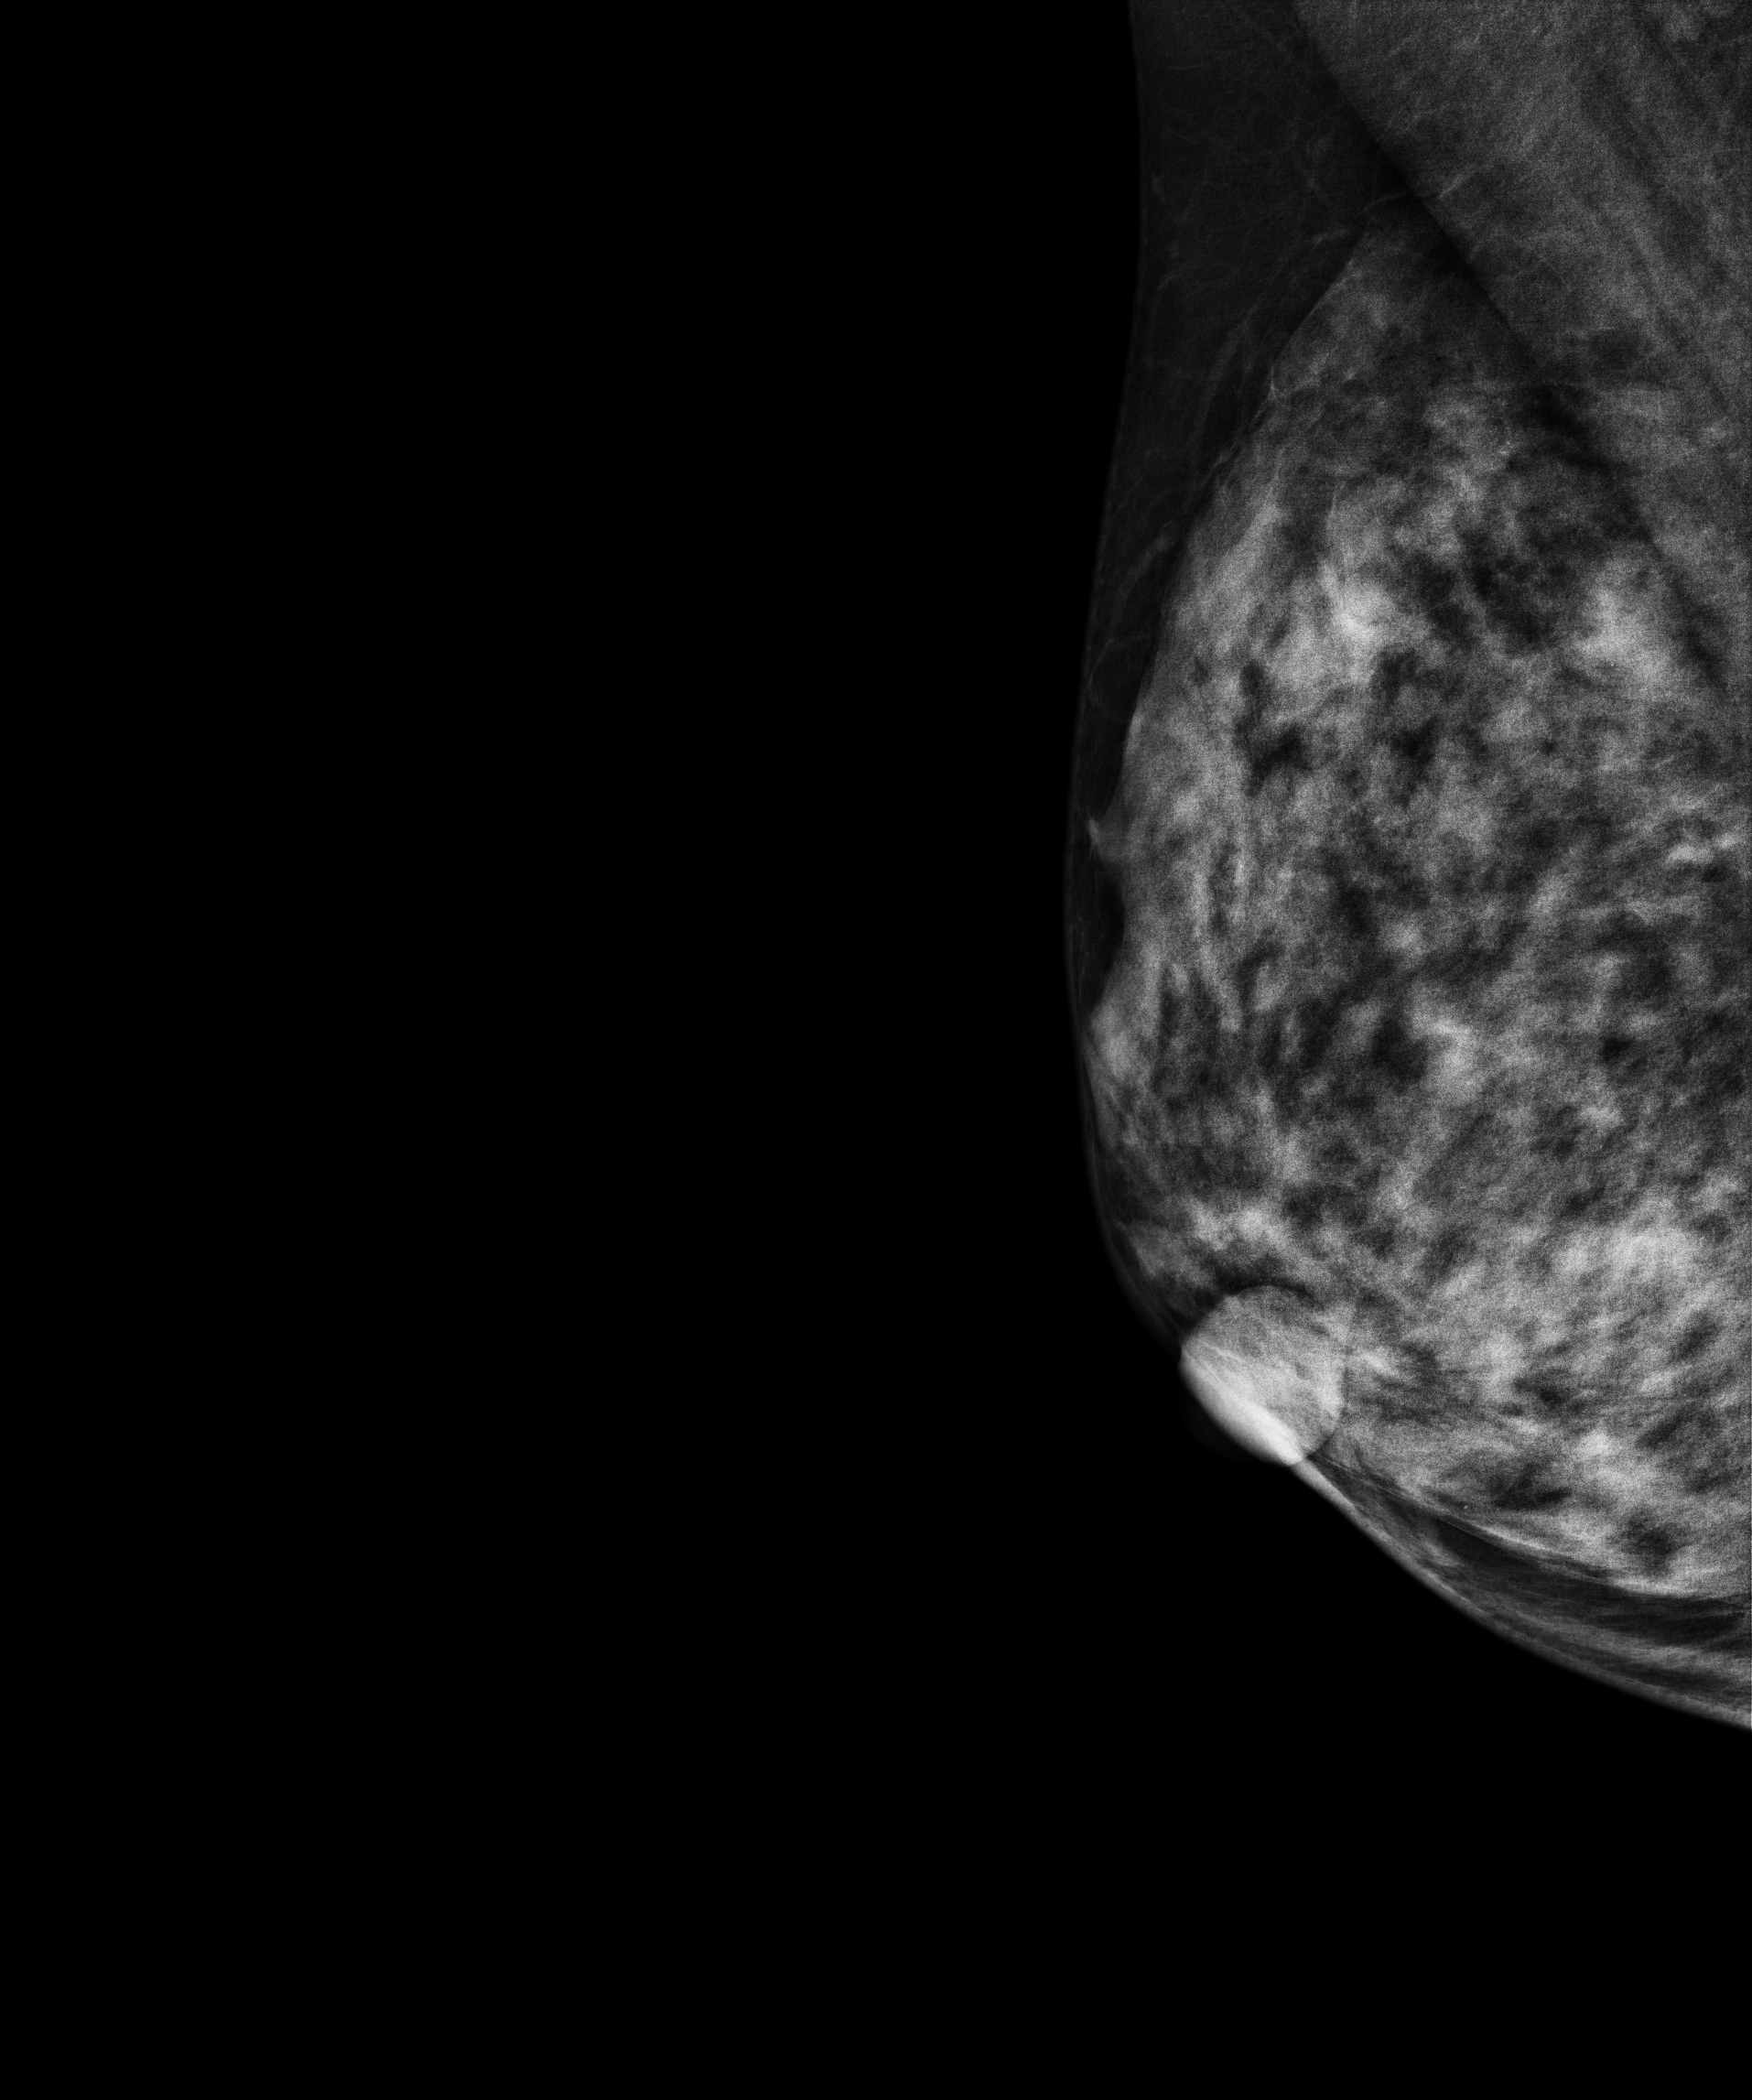
Digital mammography. Right breast, MLO projection. Patient age 32.
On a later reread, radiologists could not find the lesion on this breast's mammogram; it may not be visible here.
This breast has a mass, pathology-confirmed malignant.